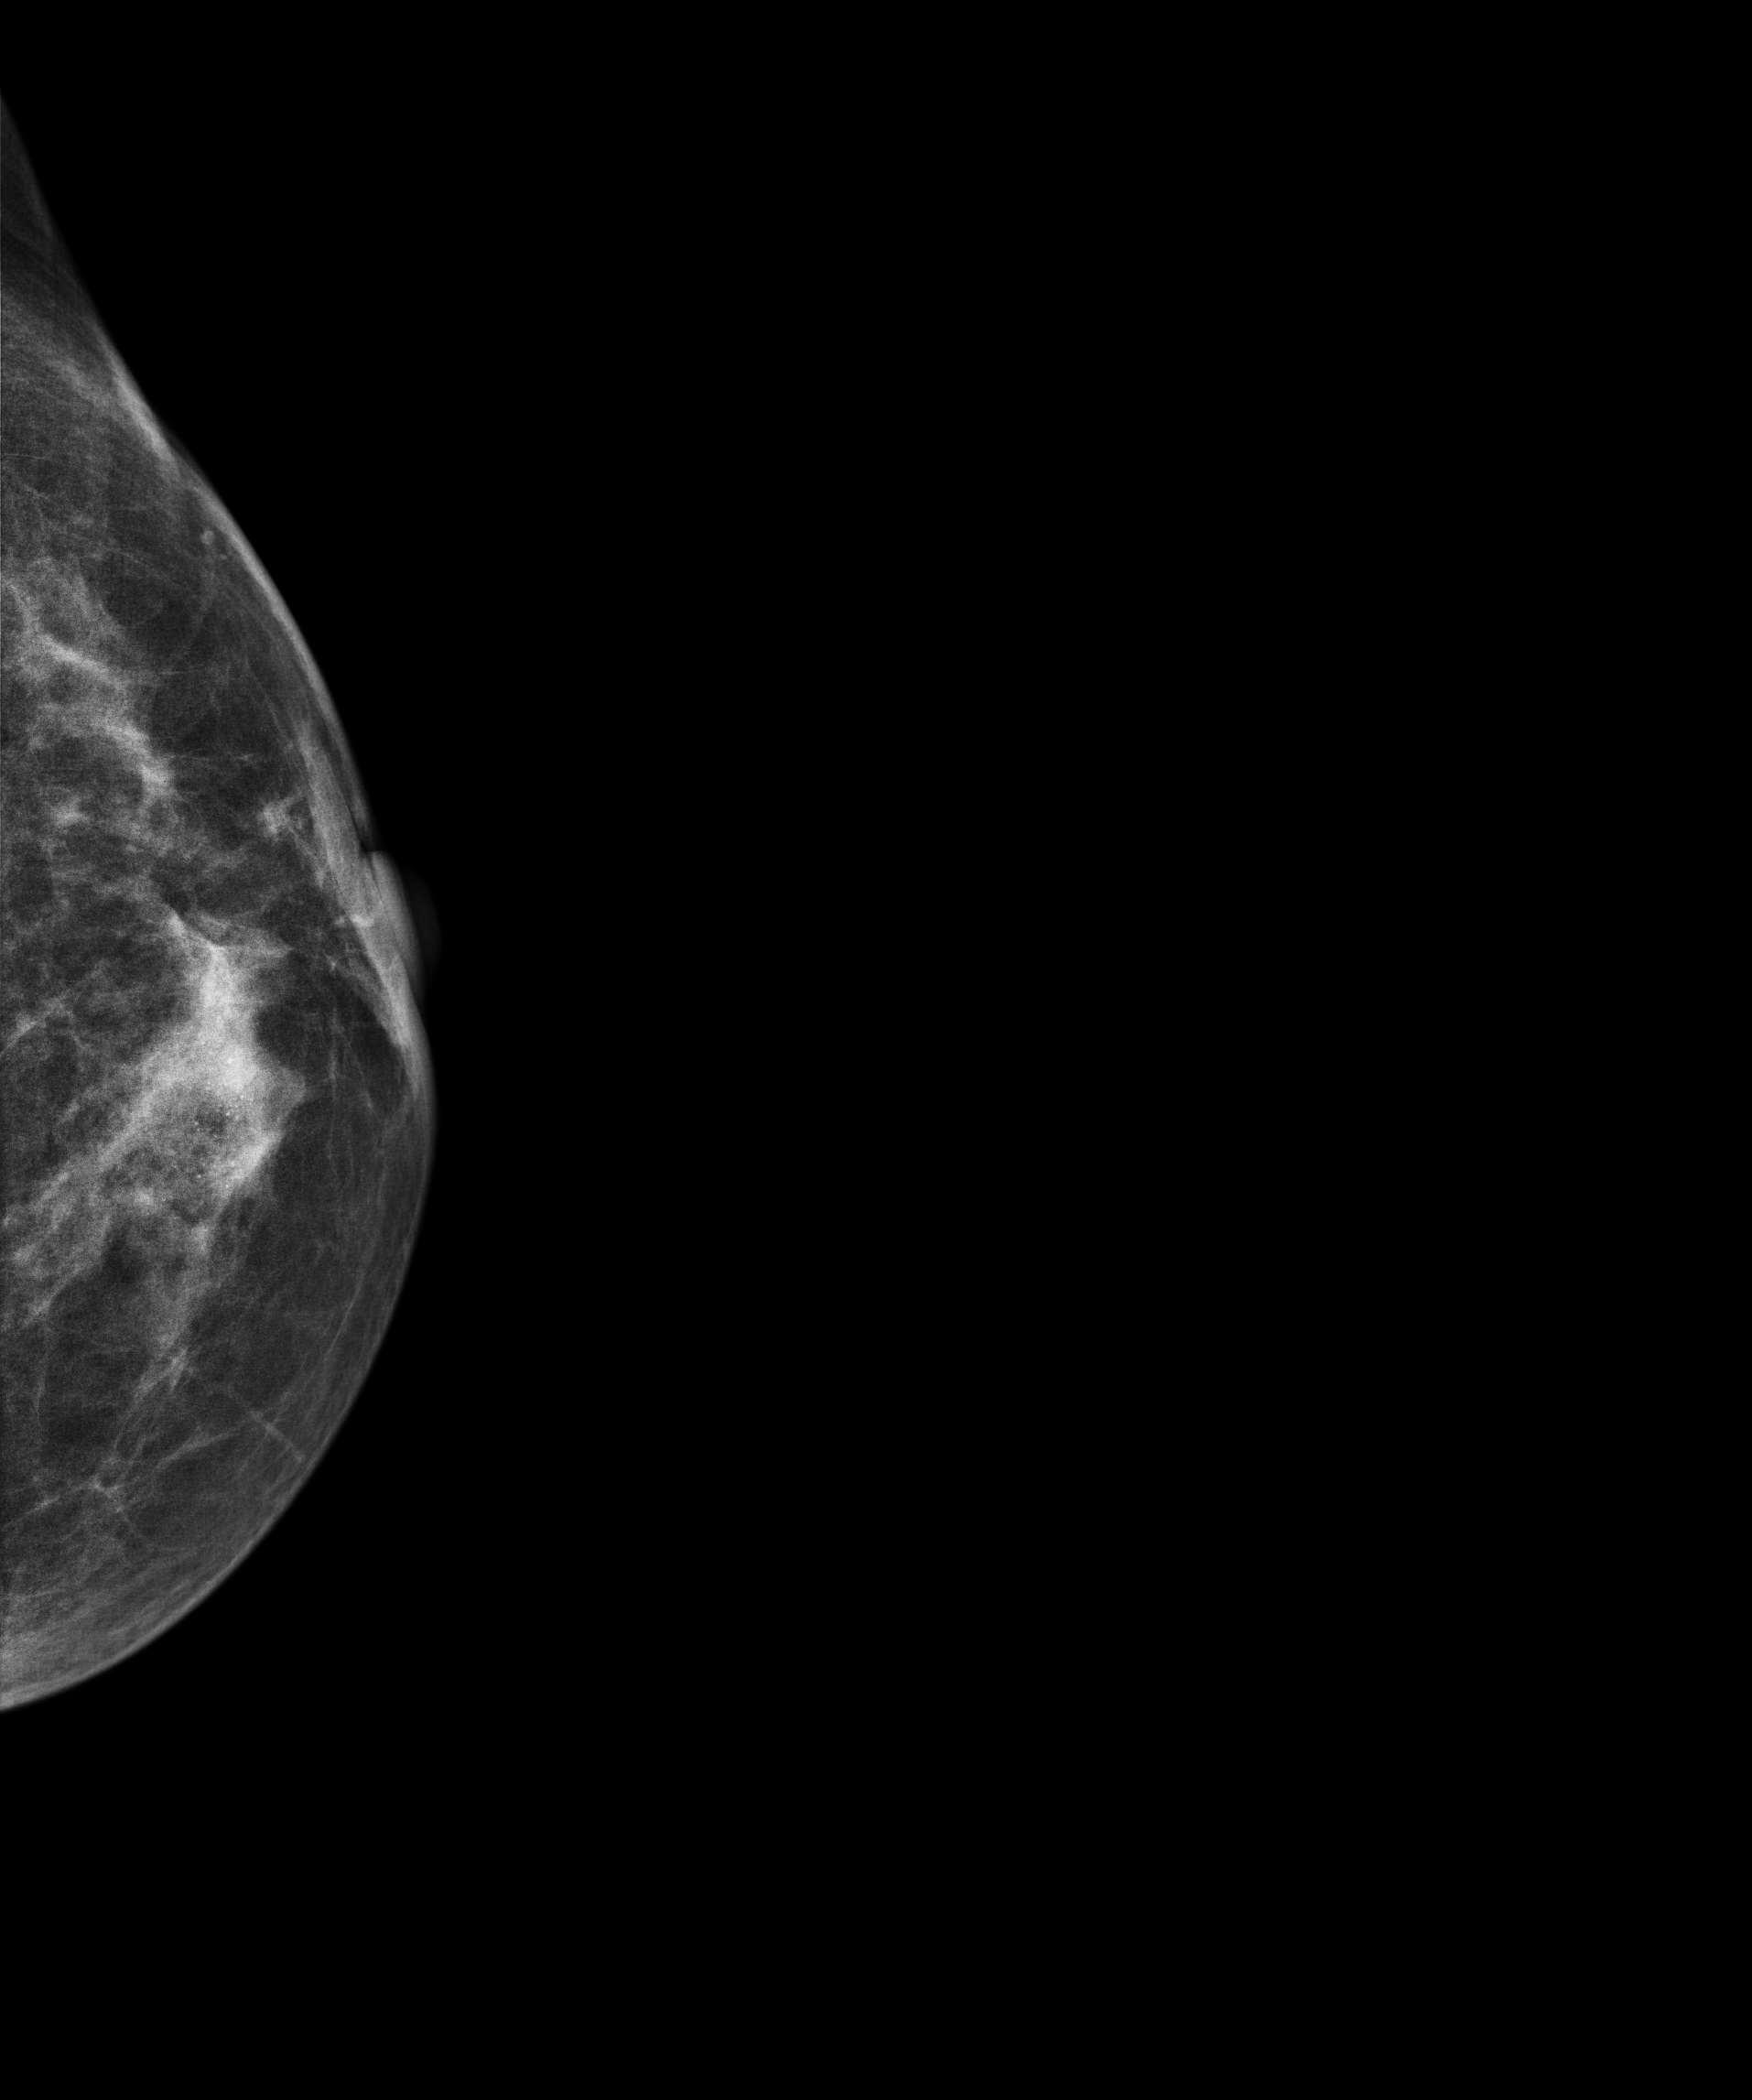
Mammogram — left CC. 45 y/o patient.
This breast has a mass and calcifications, biopsy-confirmed benign.